Mammogram — left cranio-caudal. Patient age 50.
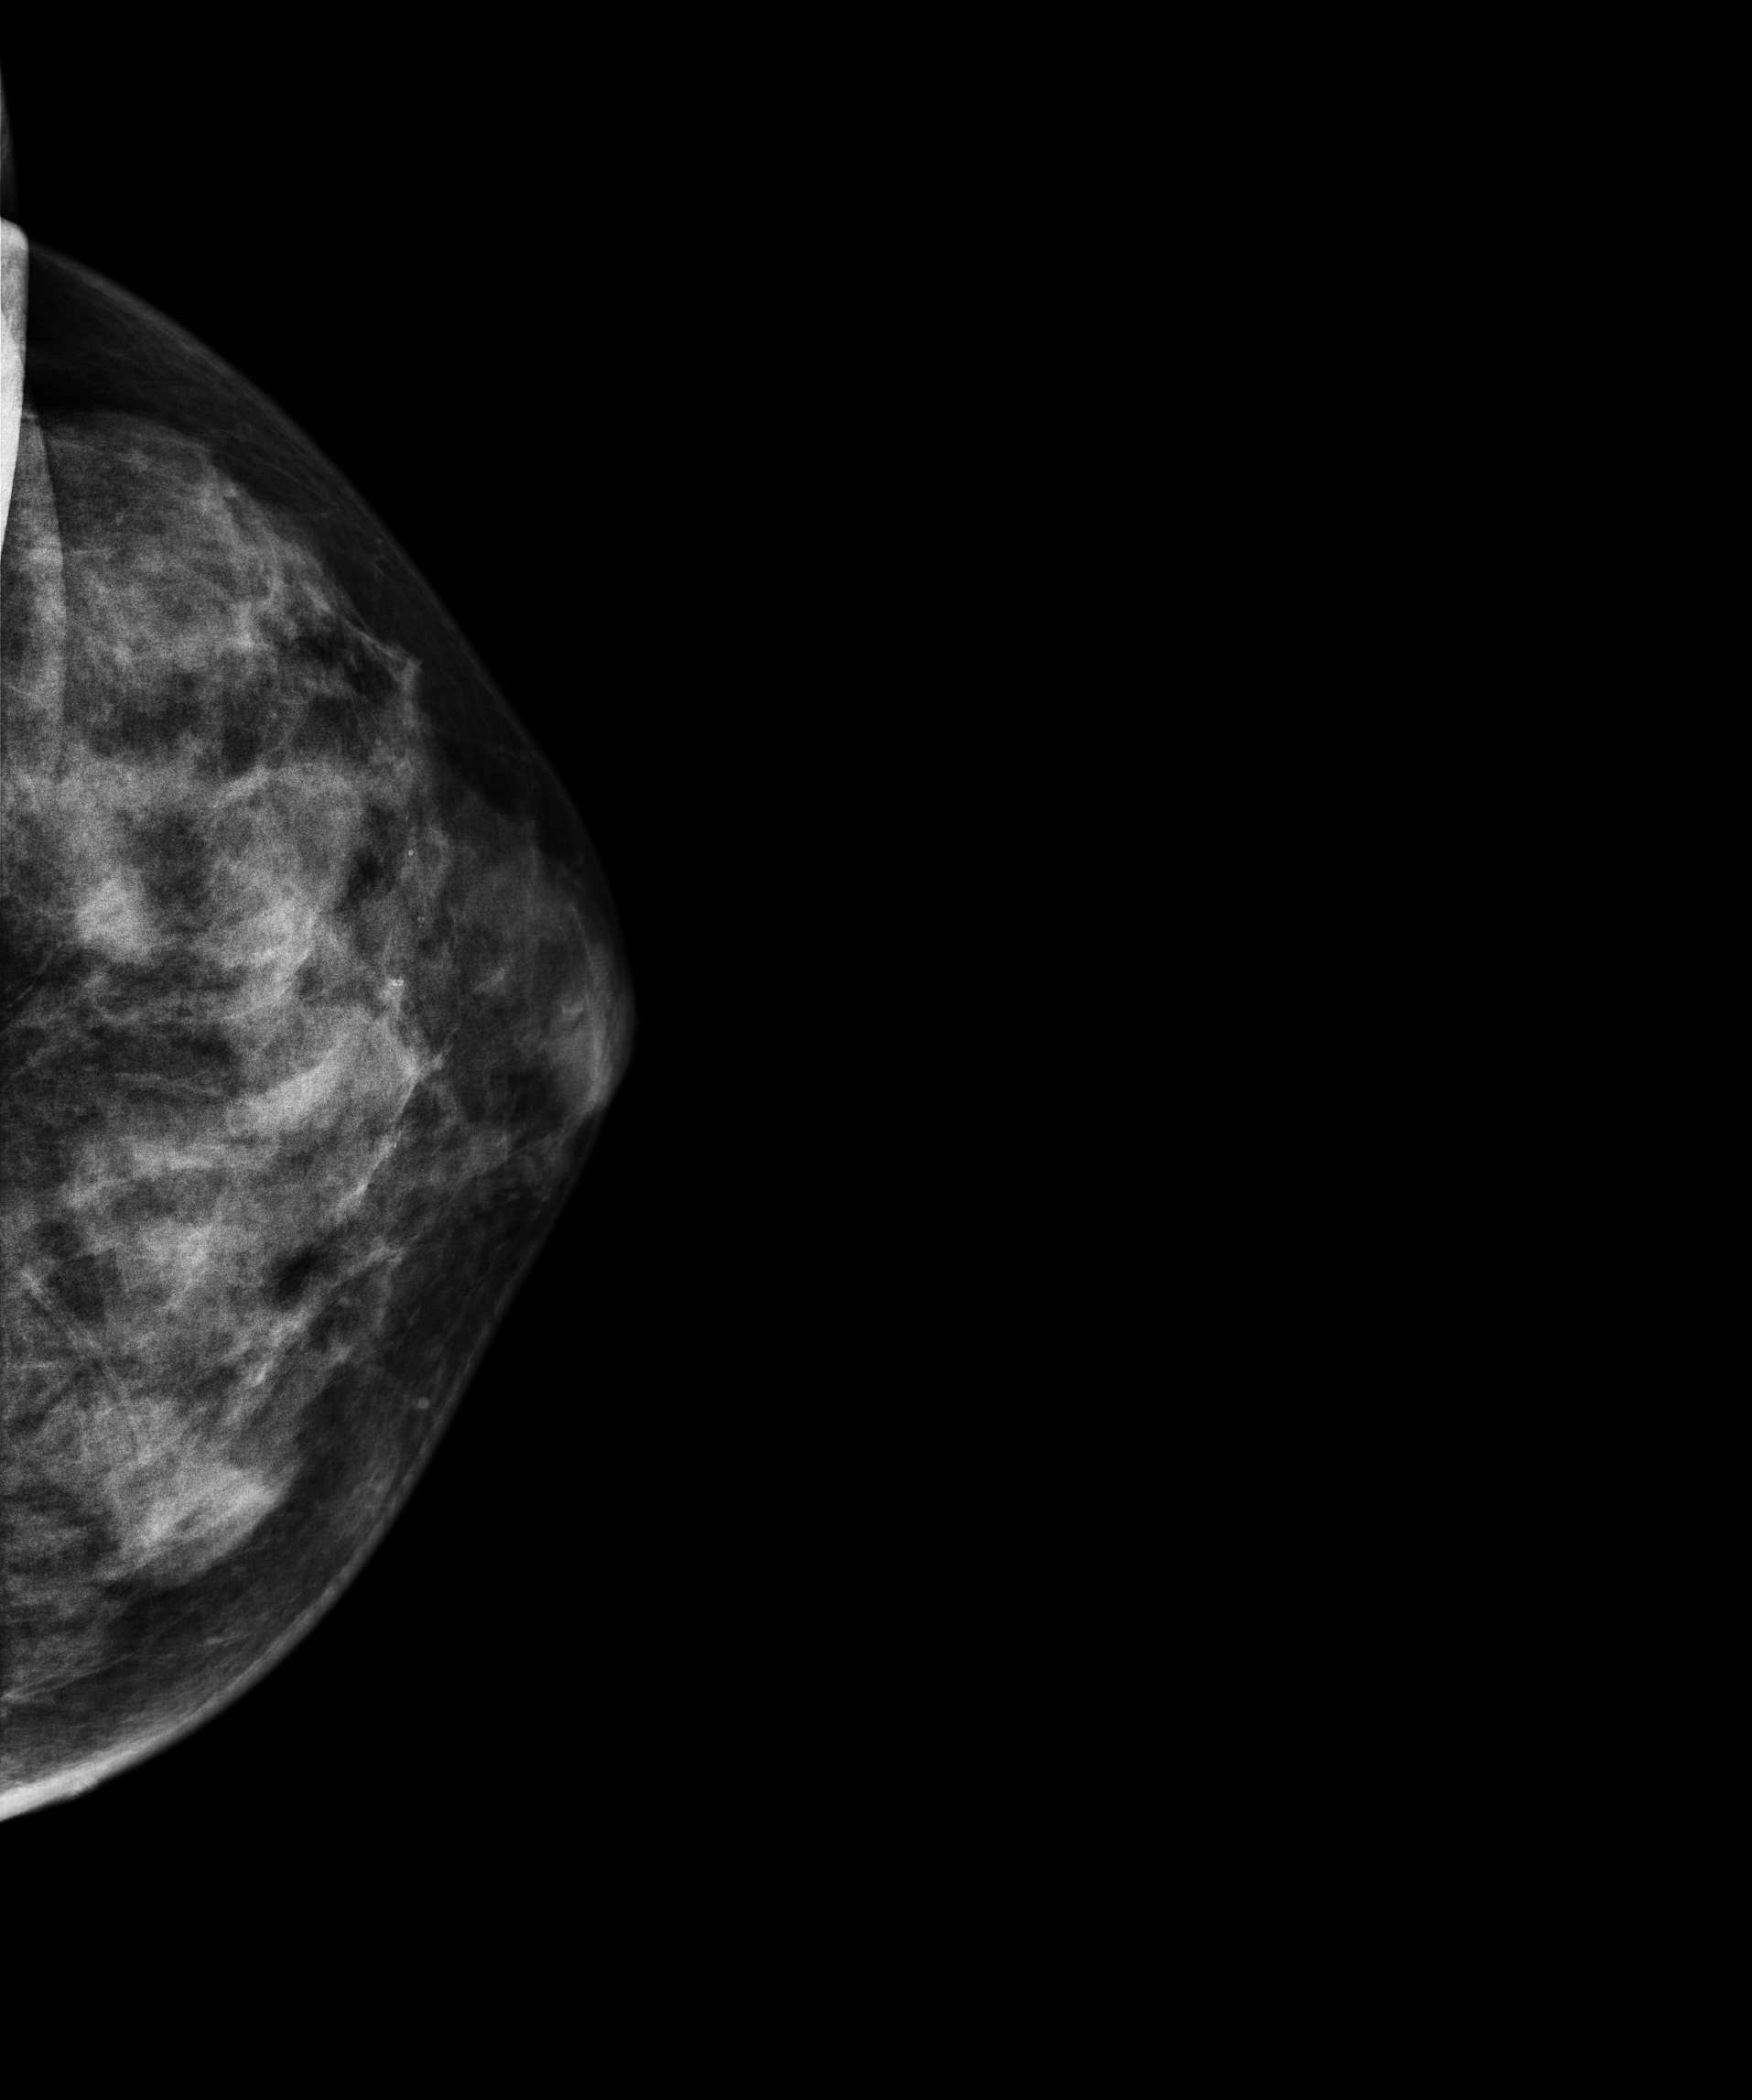
Contralateral breast — no documented abnormality on this side.